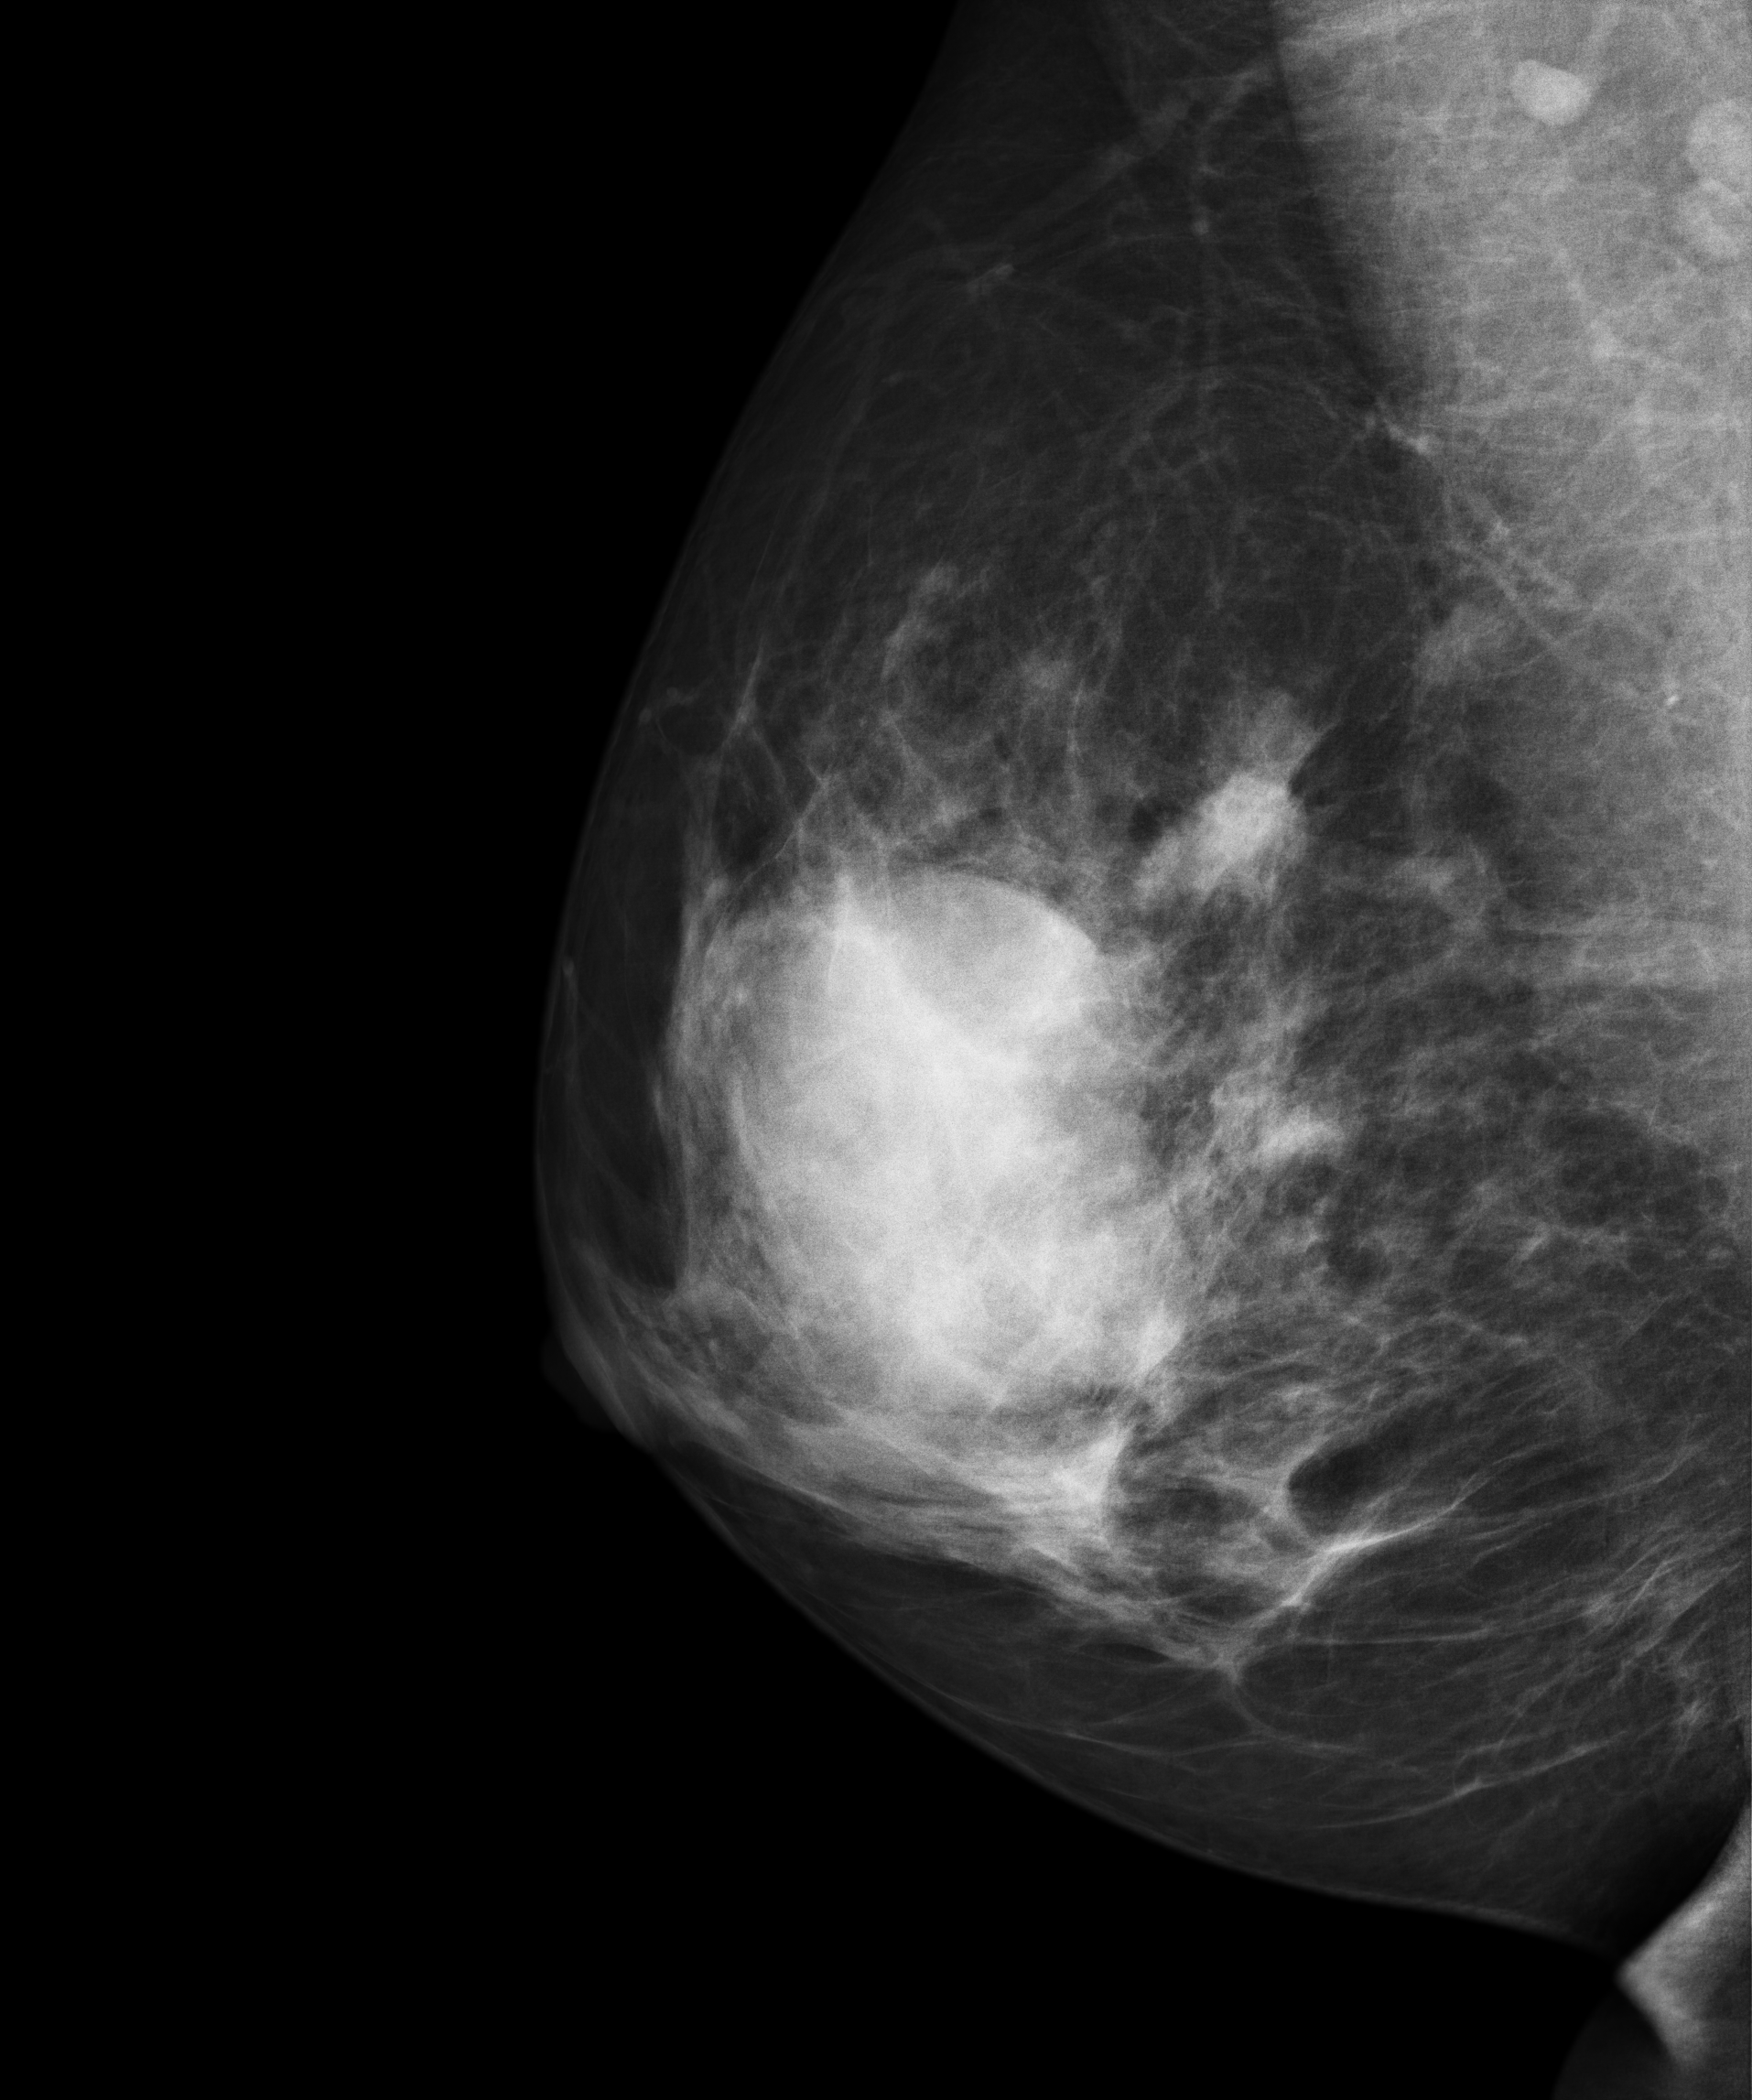
MLO mammogram of the right breast. 39 y/o patient.
This breast has a mass, pathology-confirmed malignant. Molecular subtype: triple-negative.